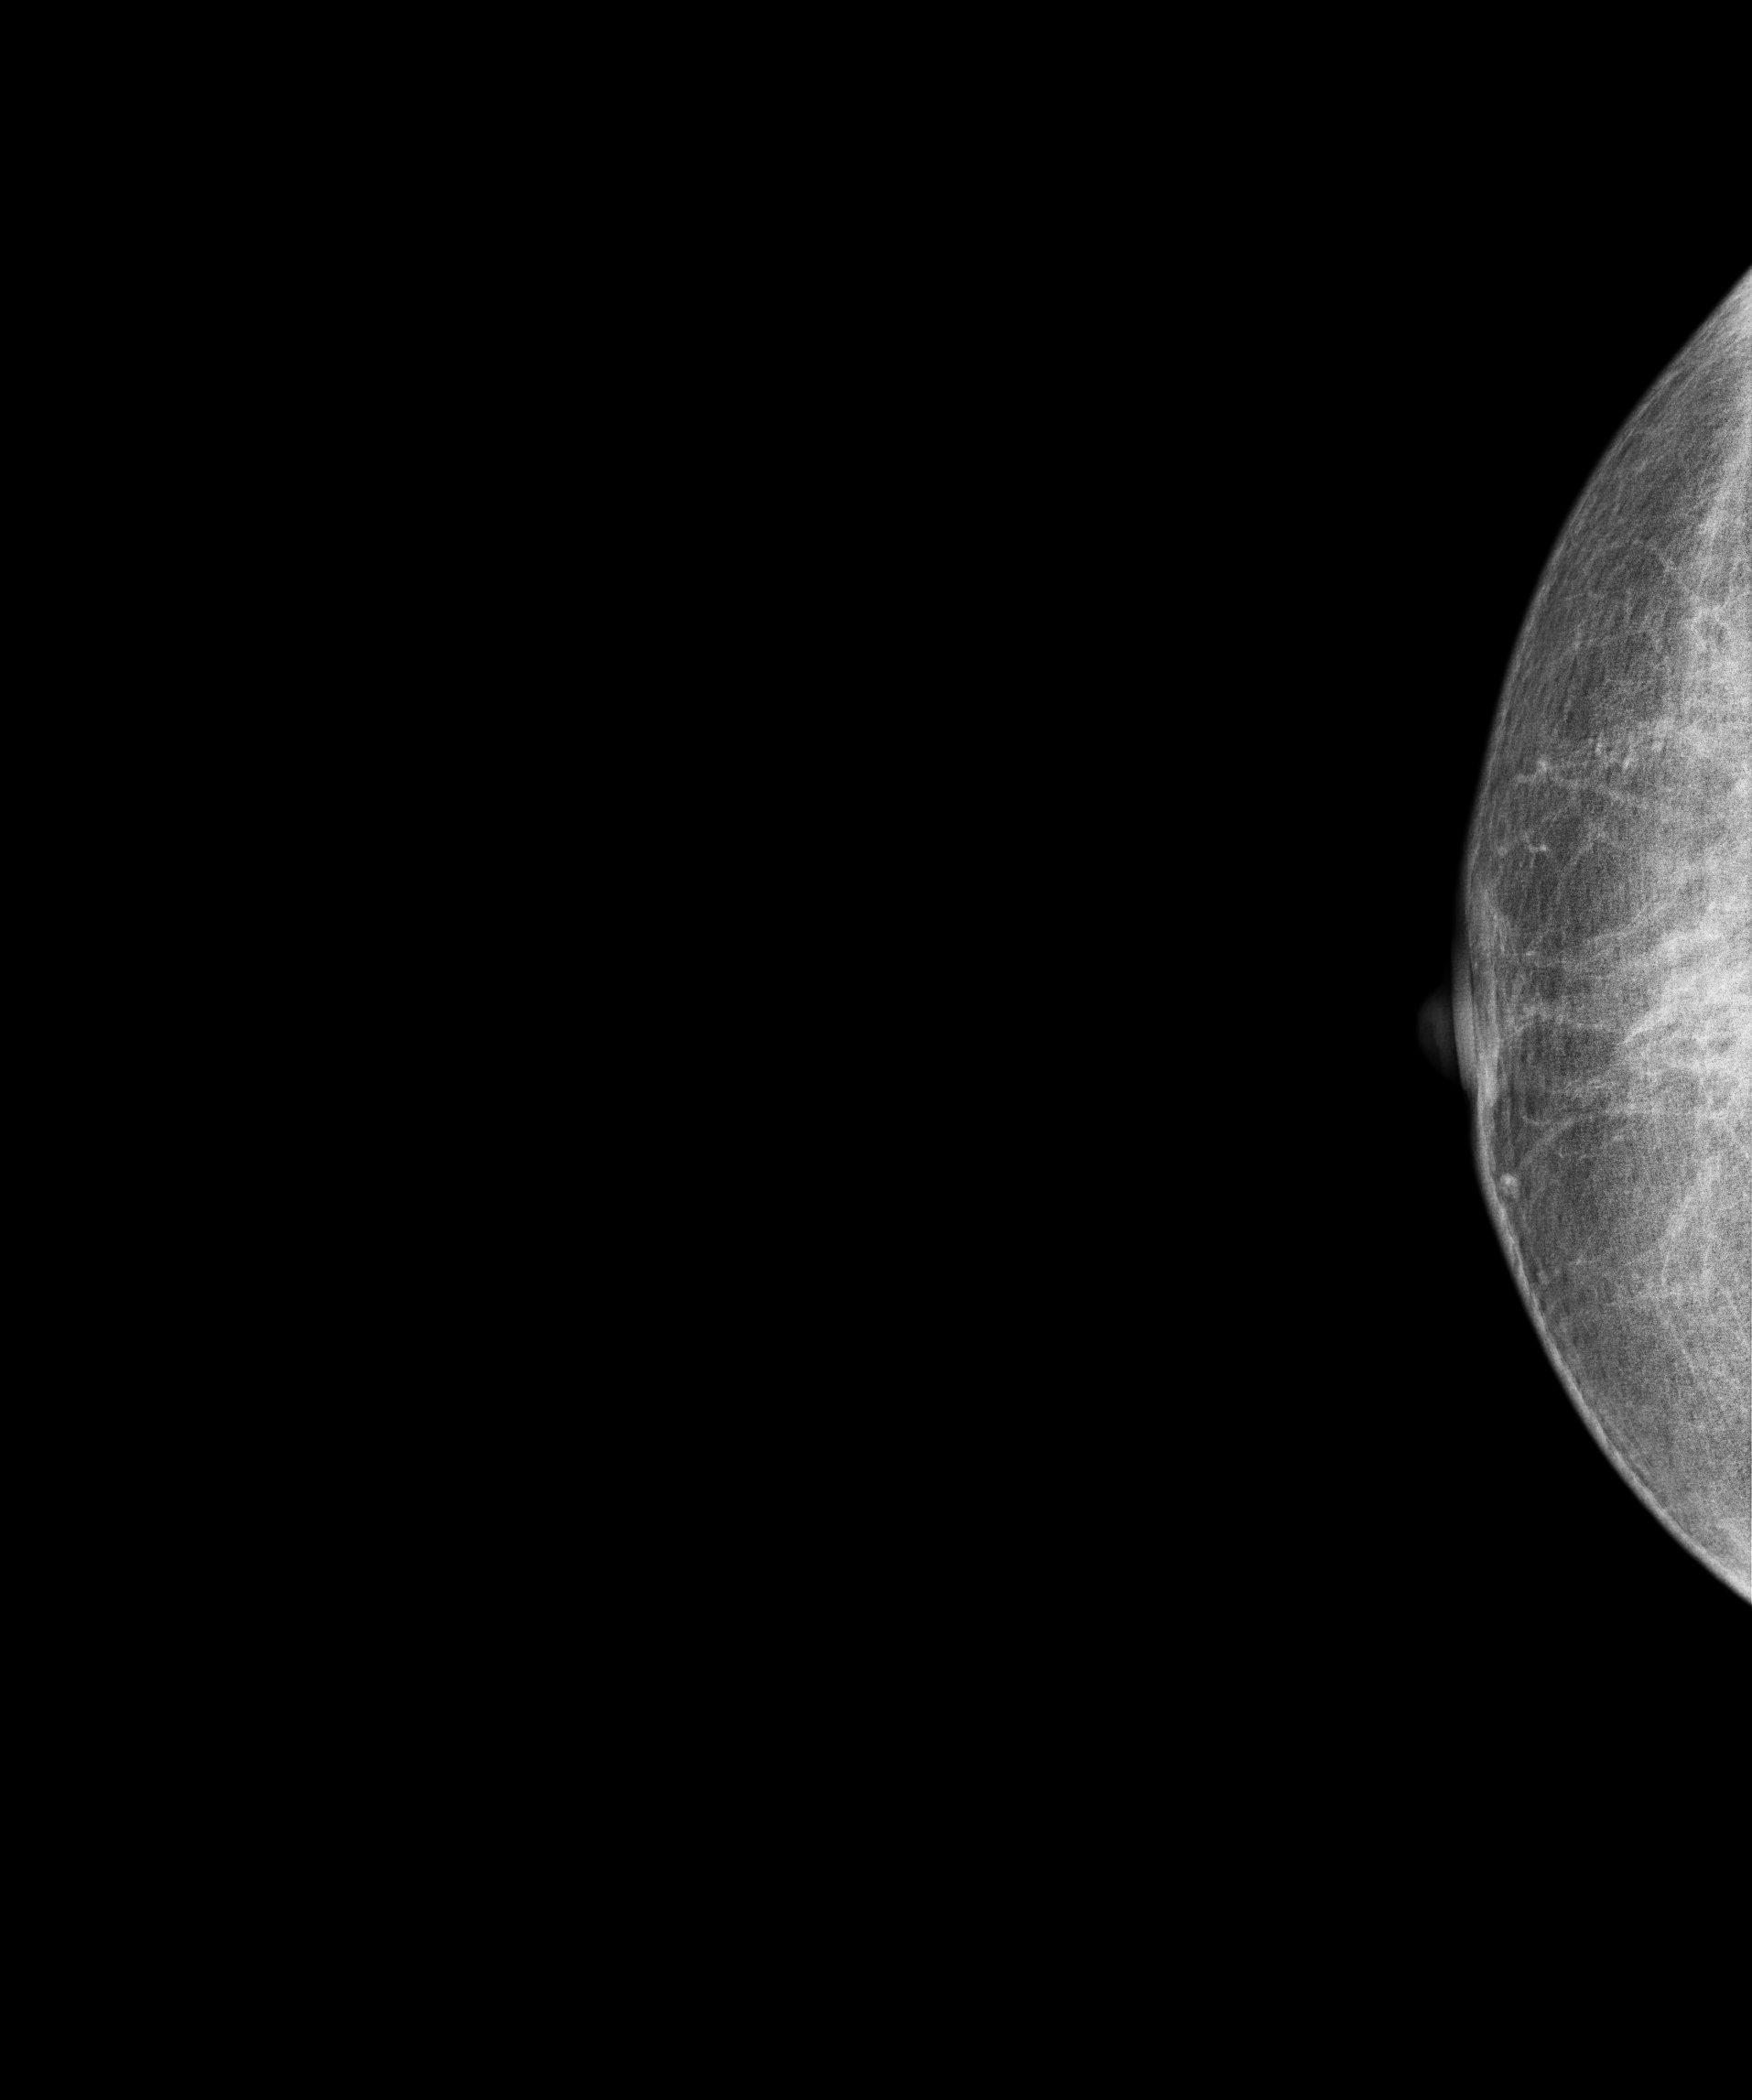
Right-breast mammogram, cranio-caudal. 52 y/o patient.
Contralateral breast — no documented abnormality on this side.